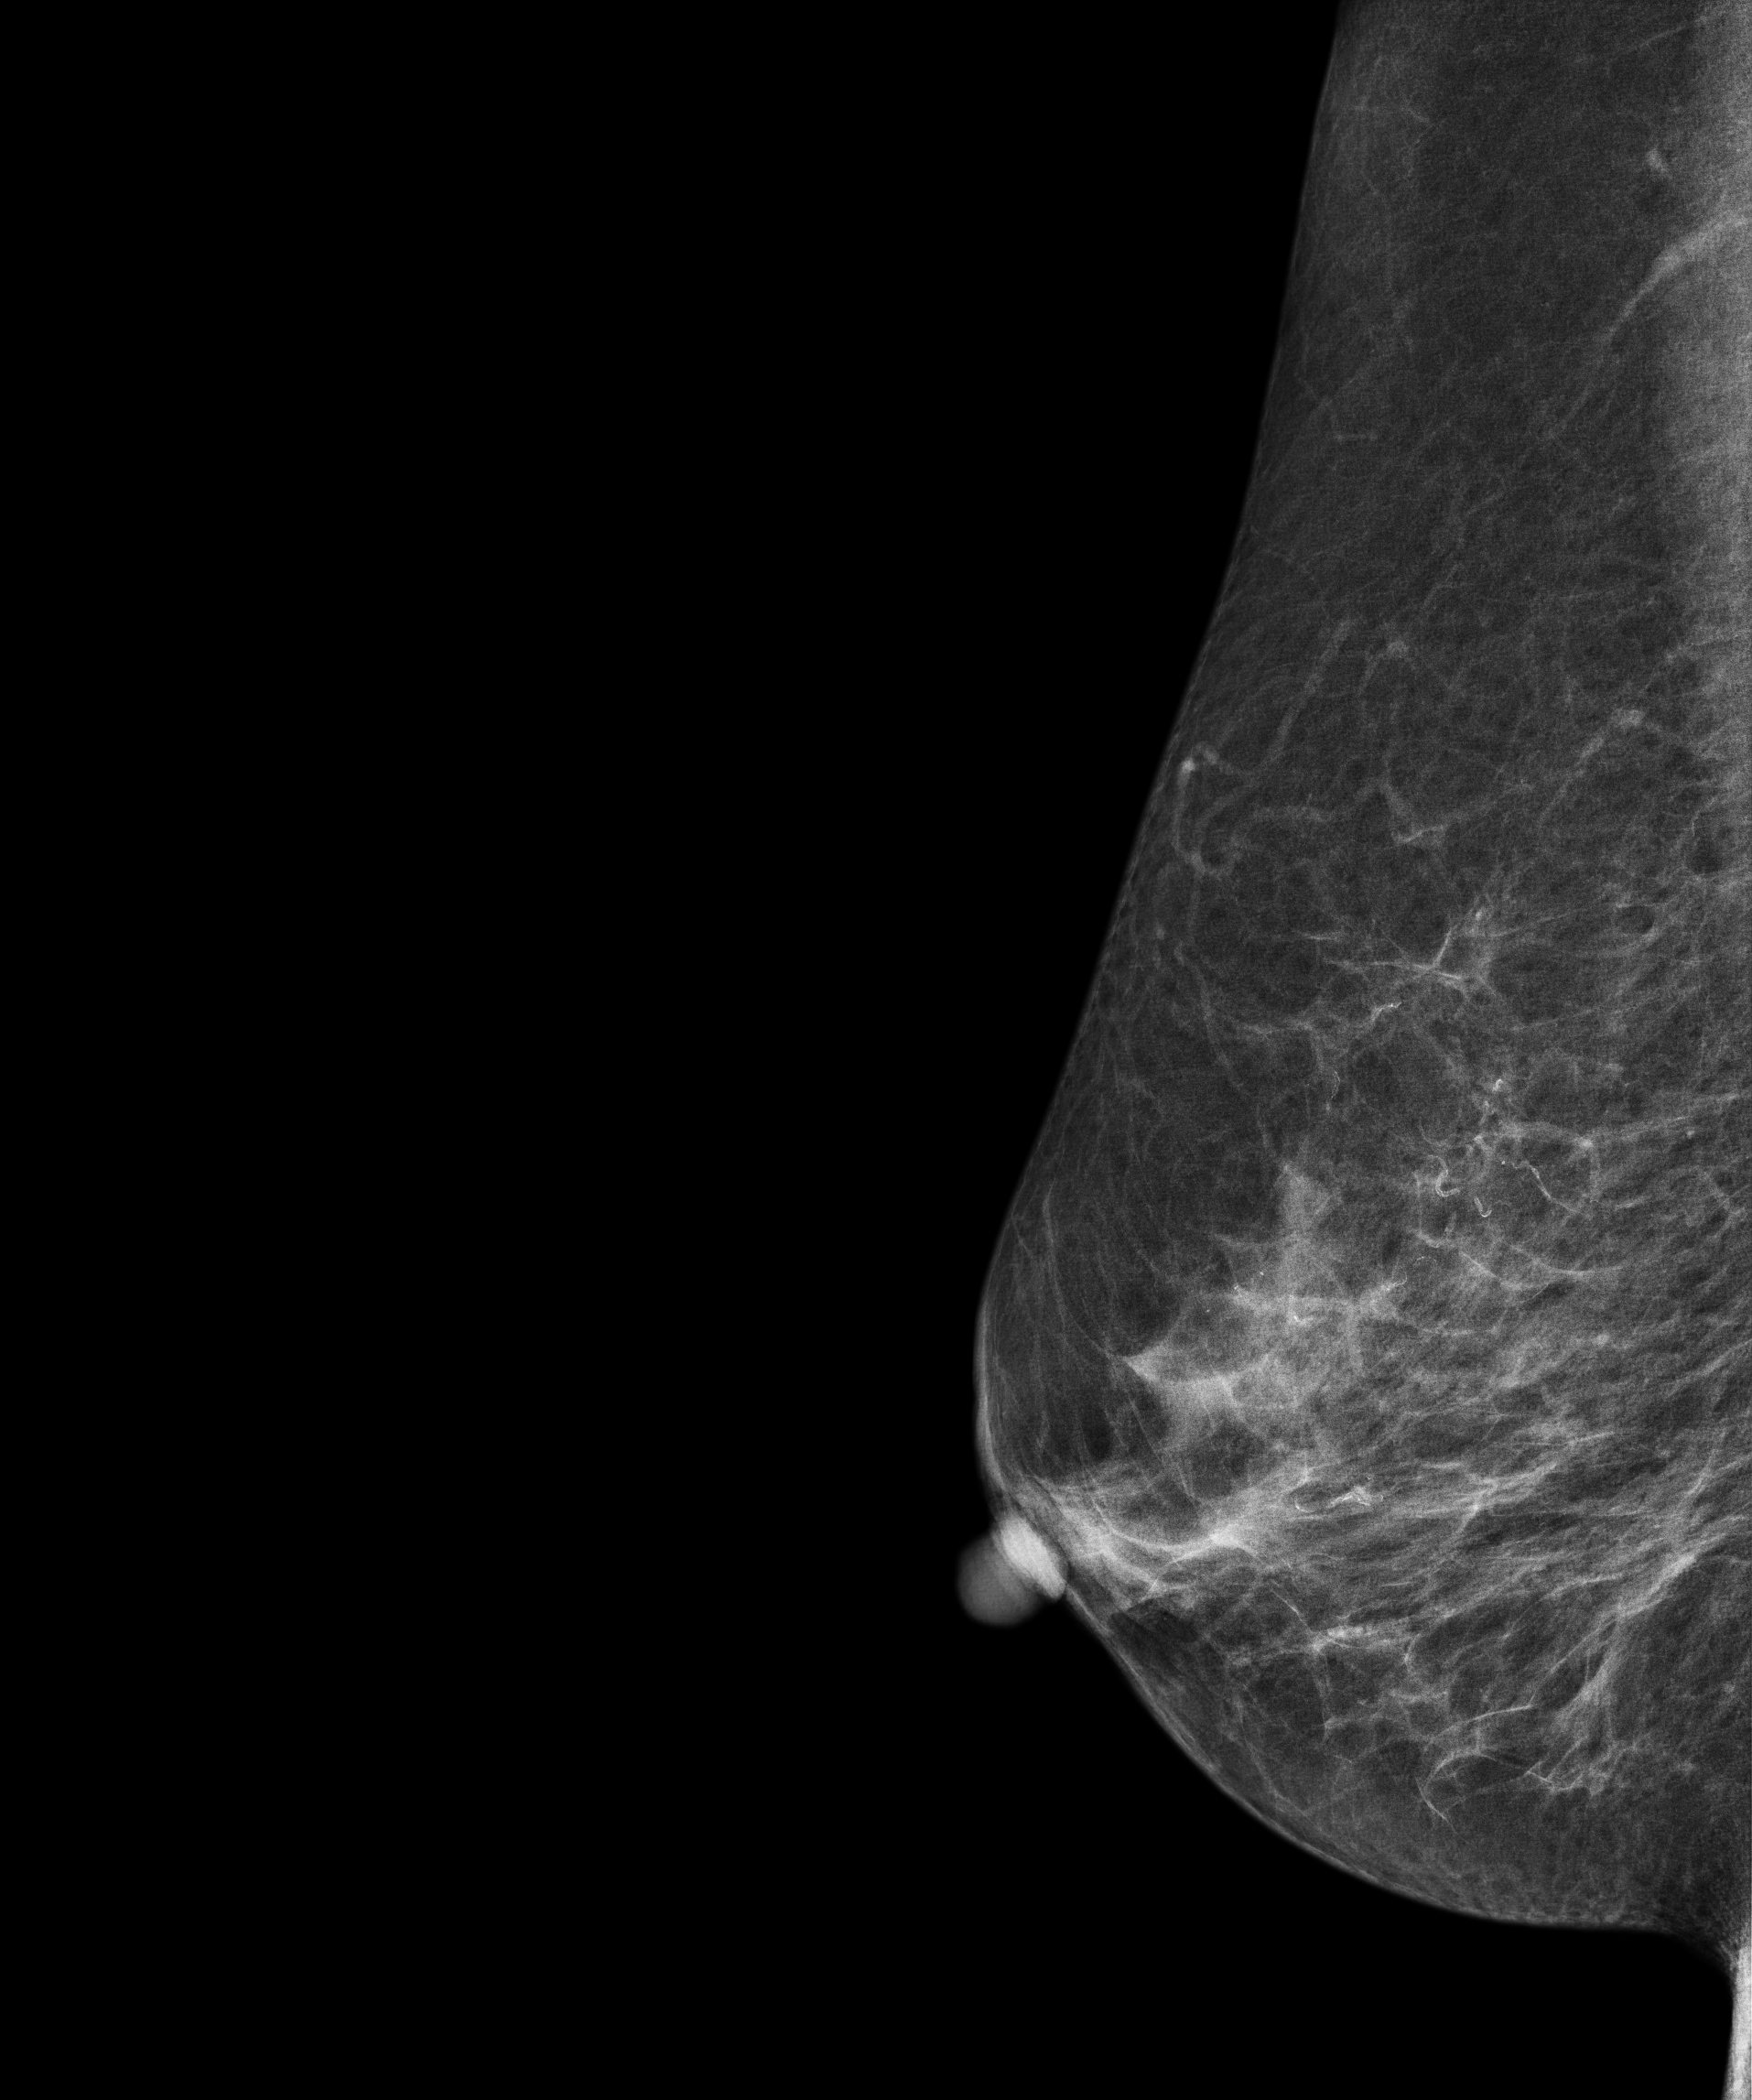
Mammogram — right MLO. 60-year-old patient.
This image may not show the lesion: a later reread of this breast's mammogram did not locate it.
This breast has a mass, pathology-confirmed benign.